MLO mammogram of the left breast. 58-year-old patient.
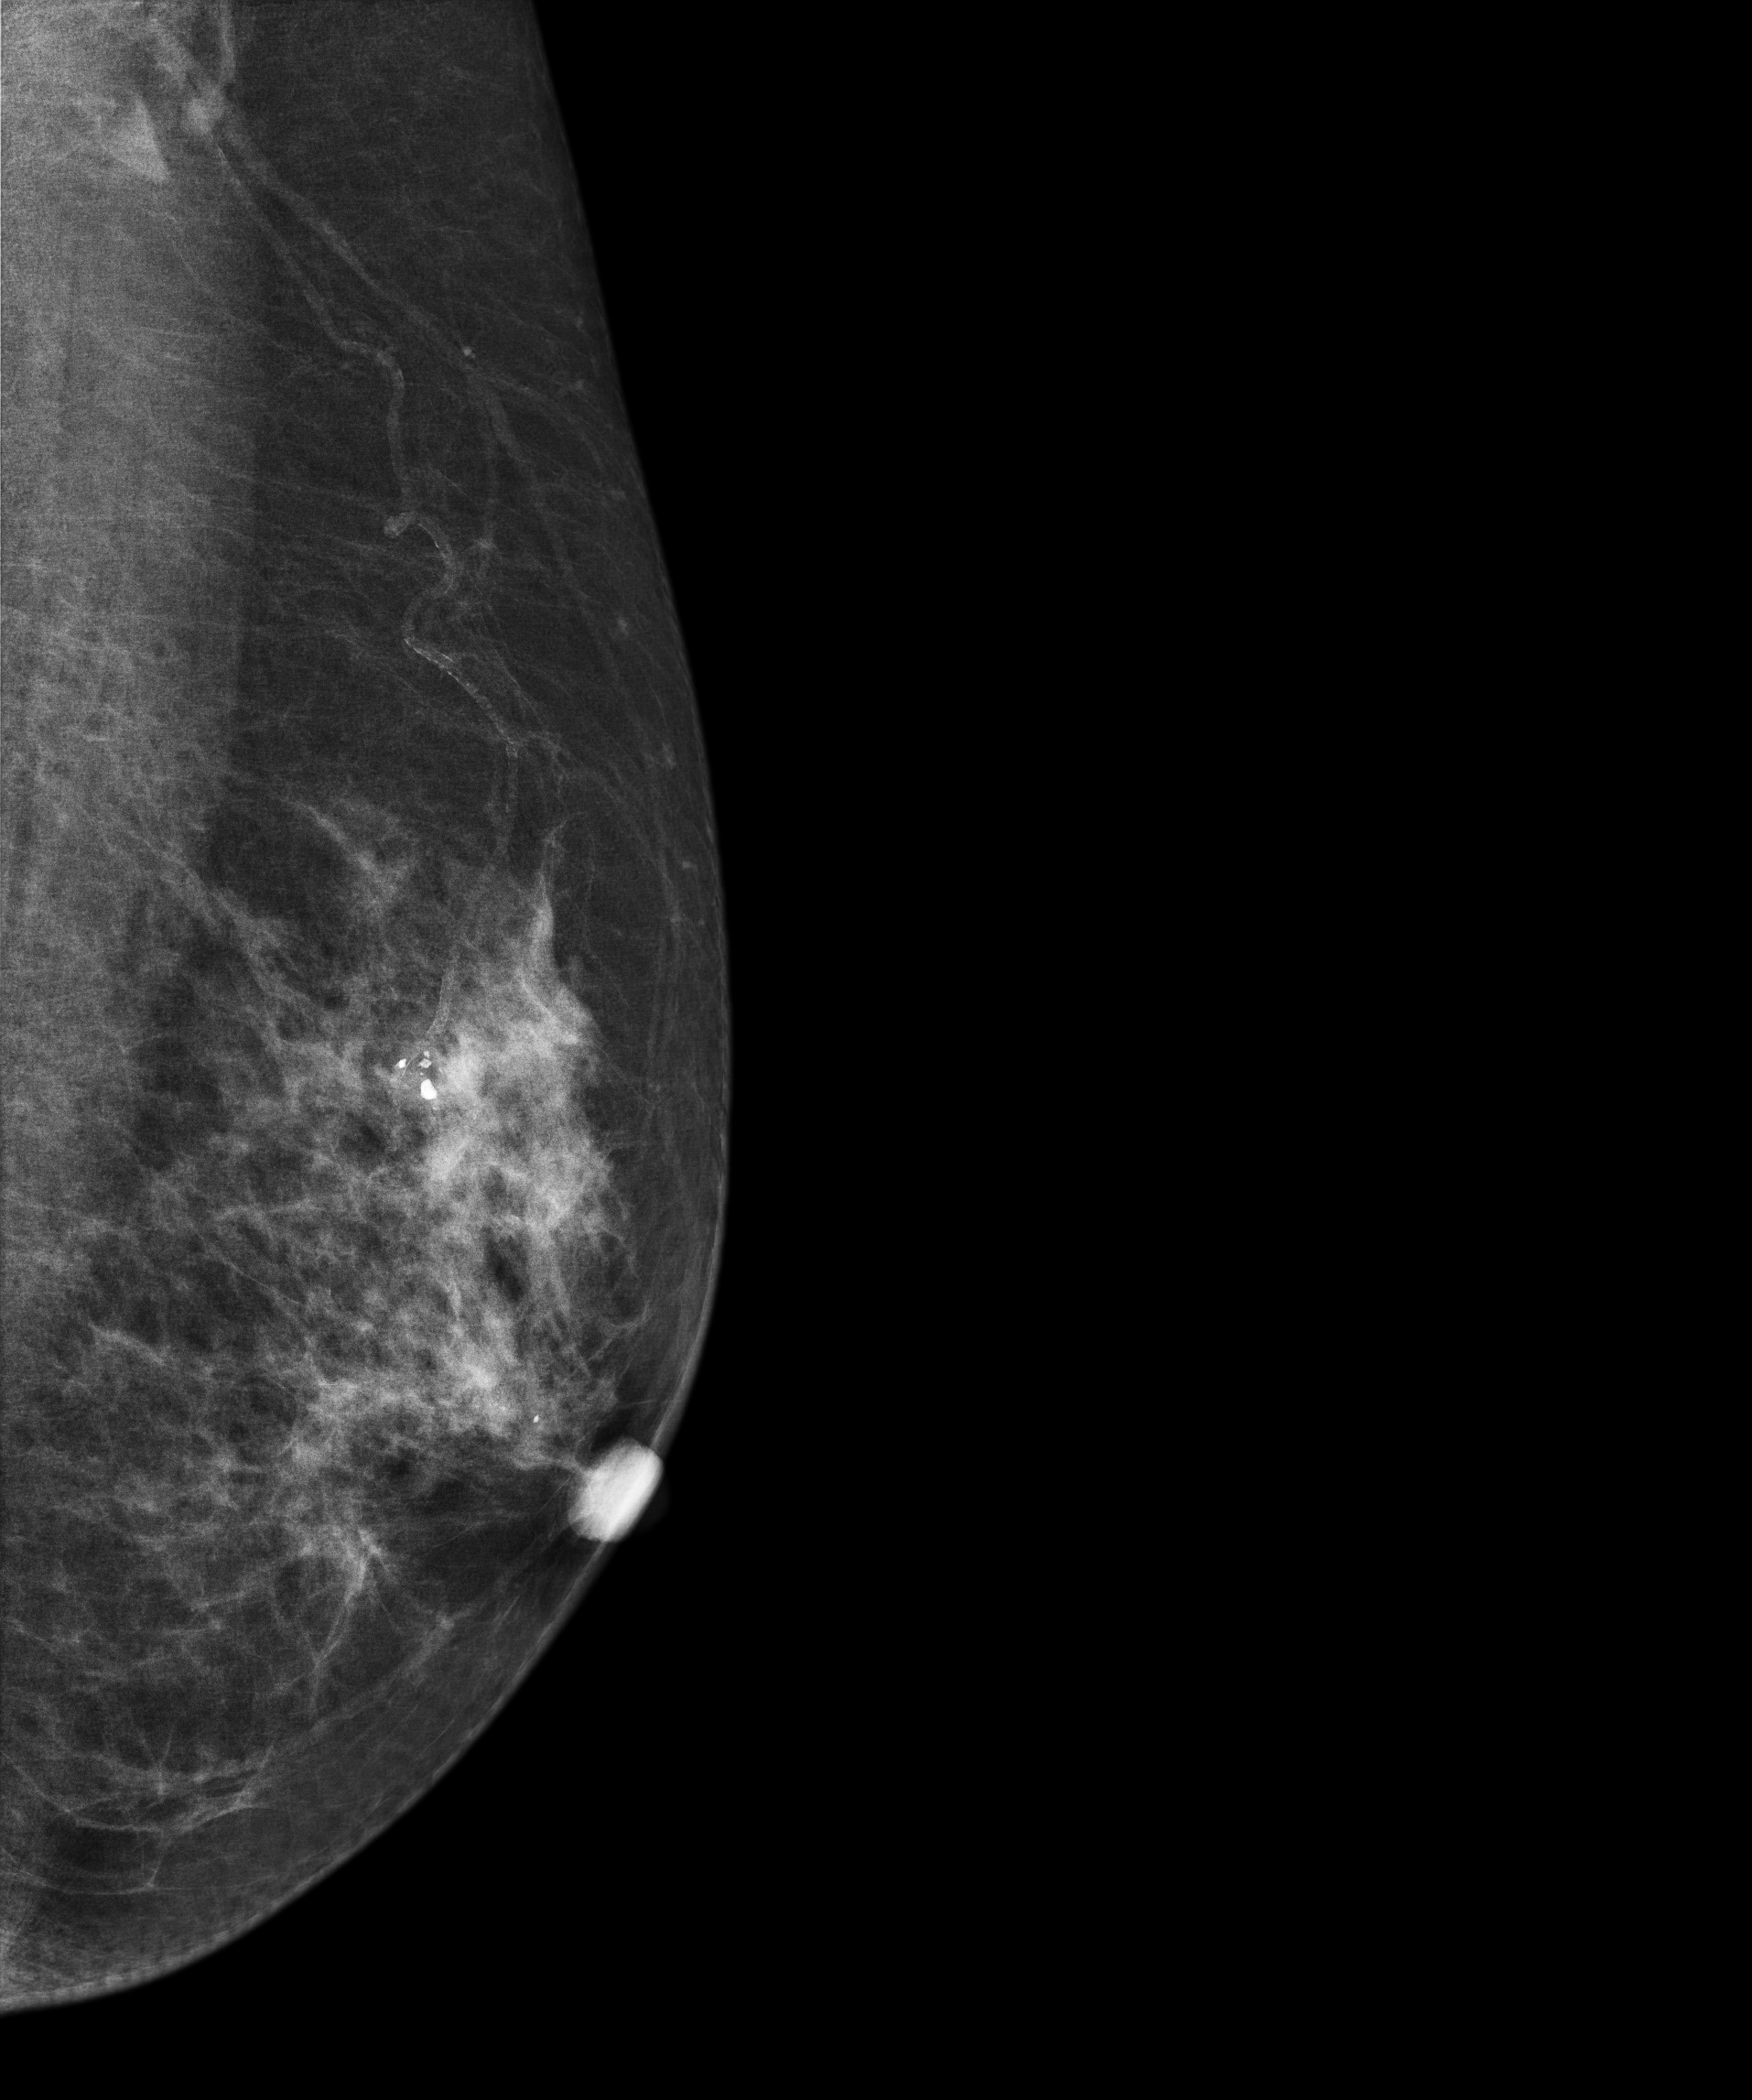
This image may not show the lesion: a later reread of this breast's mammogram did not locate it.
This breast has a mass, biopsy-confirmed benign.